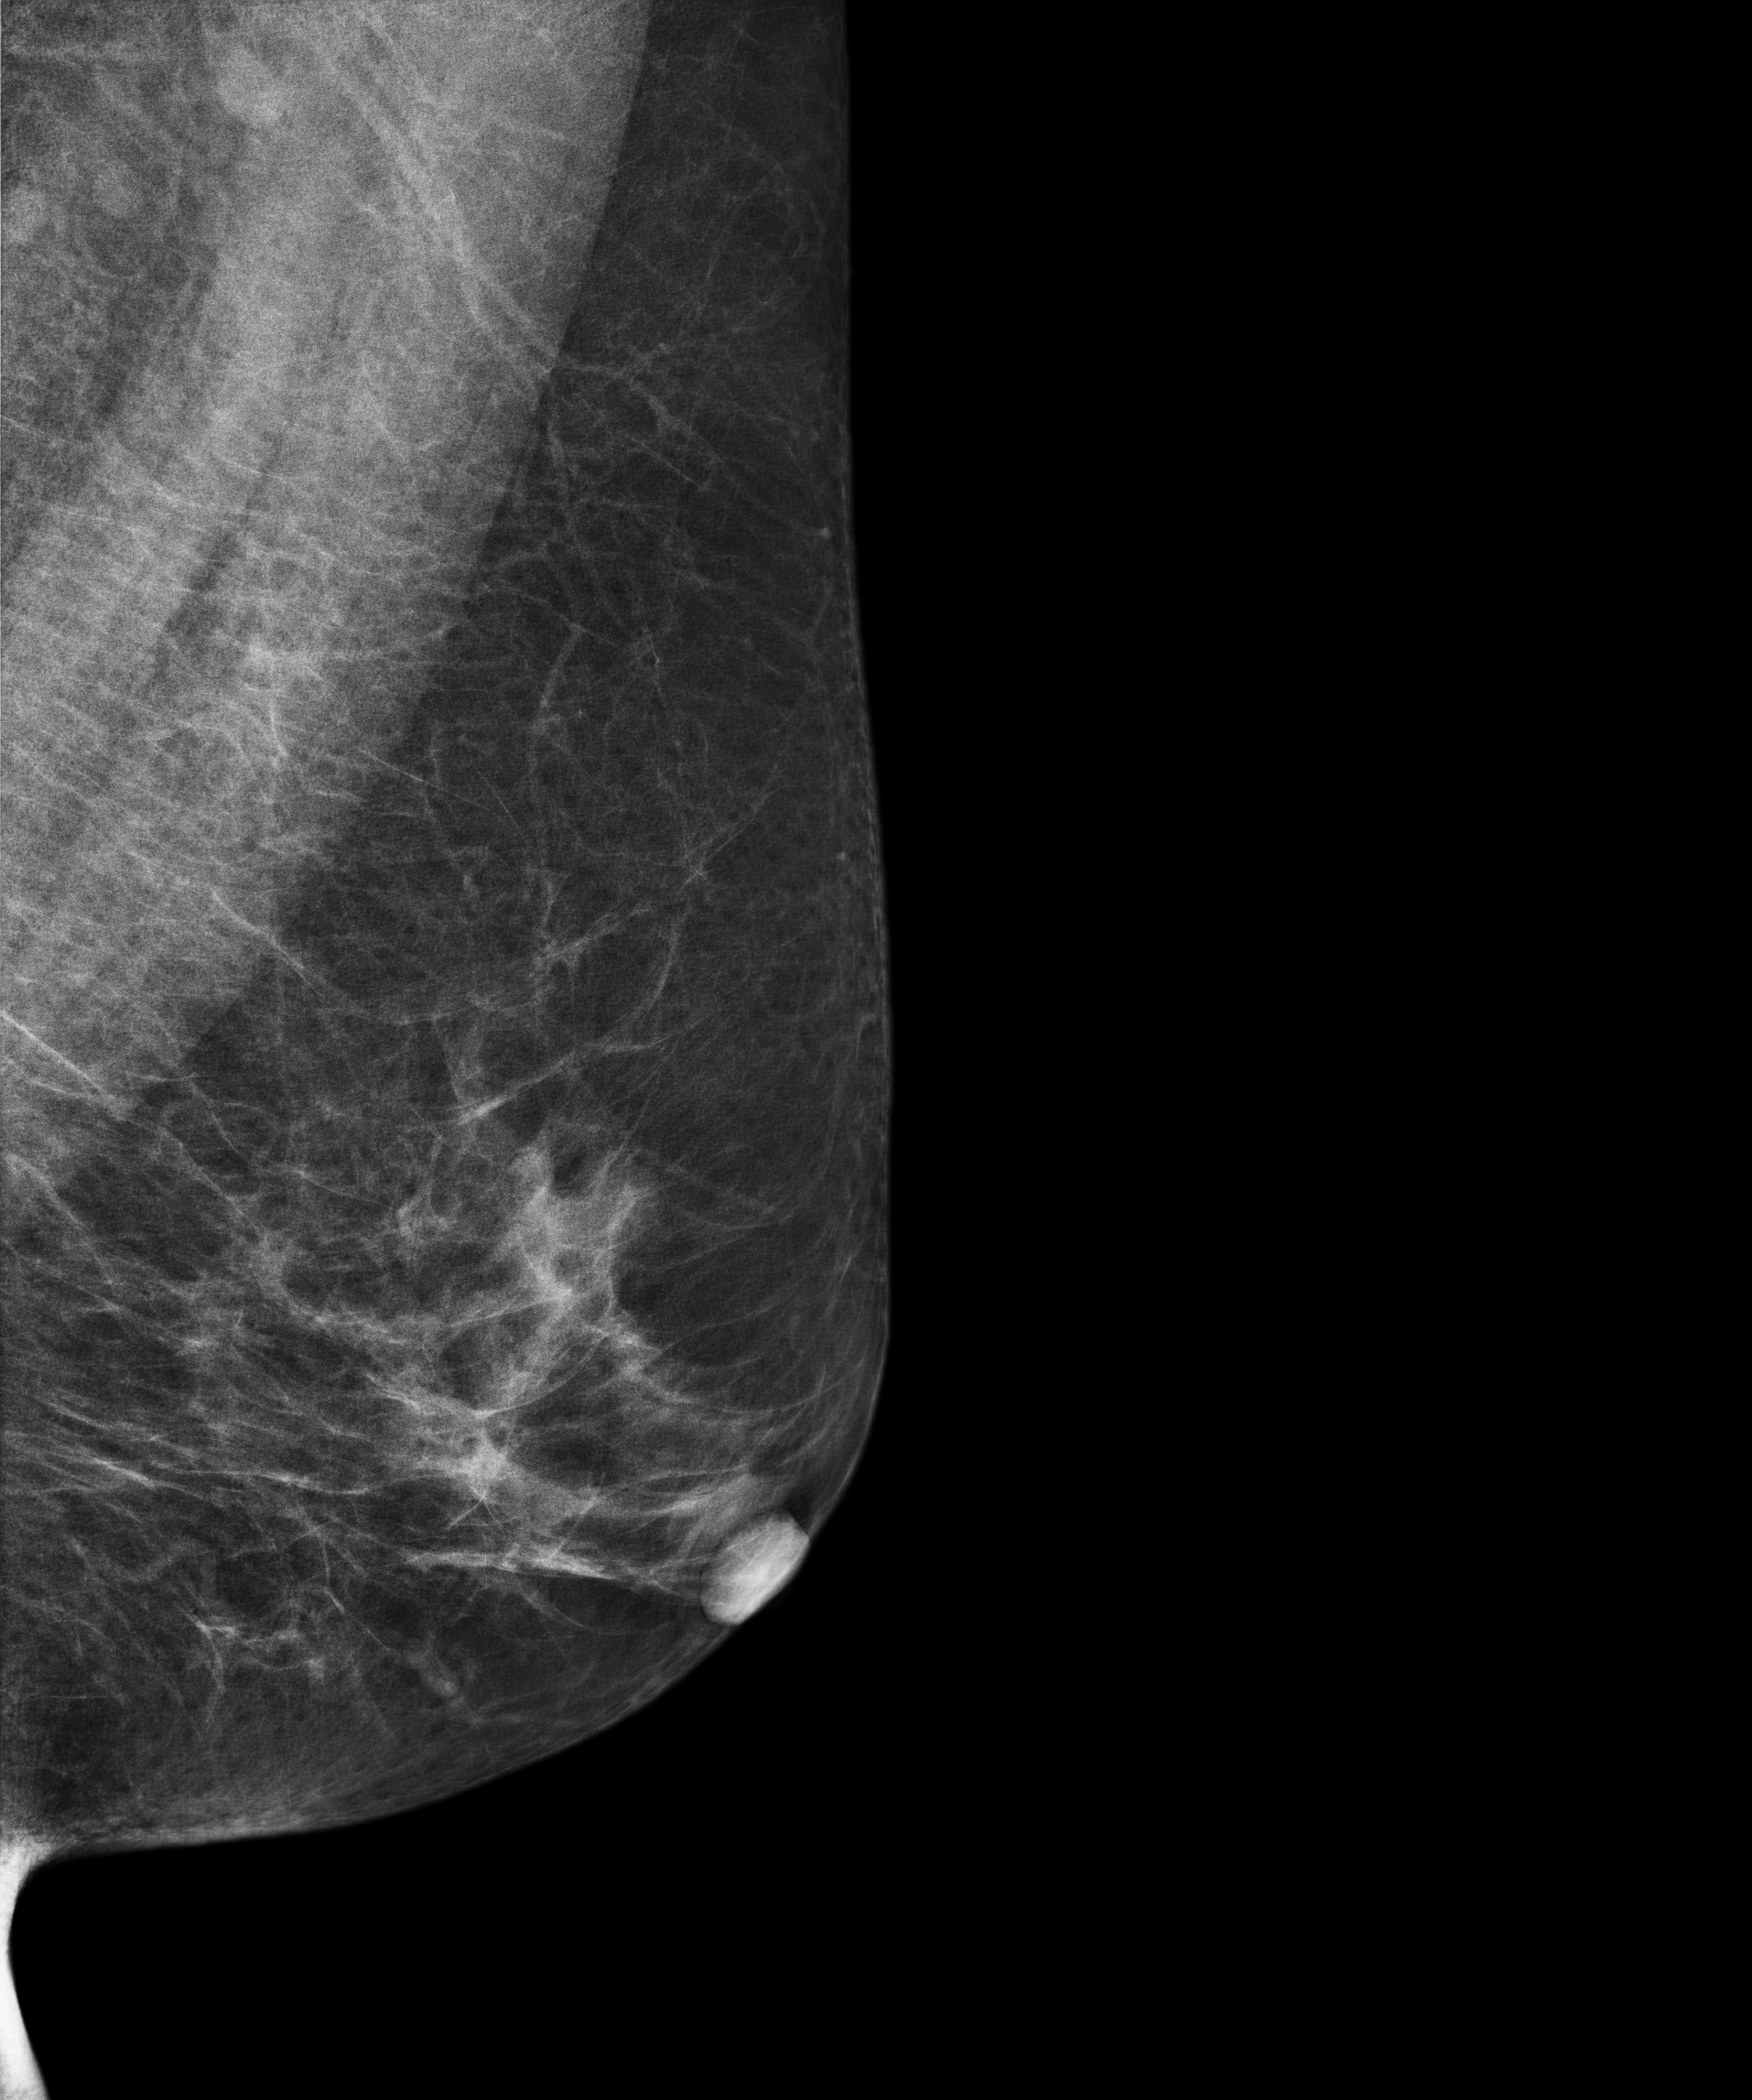
Mammogram — left medio-lateral oblique. Patient age 63.
Contralateral breast — no documented abnormality on this side.